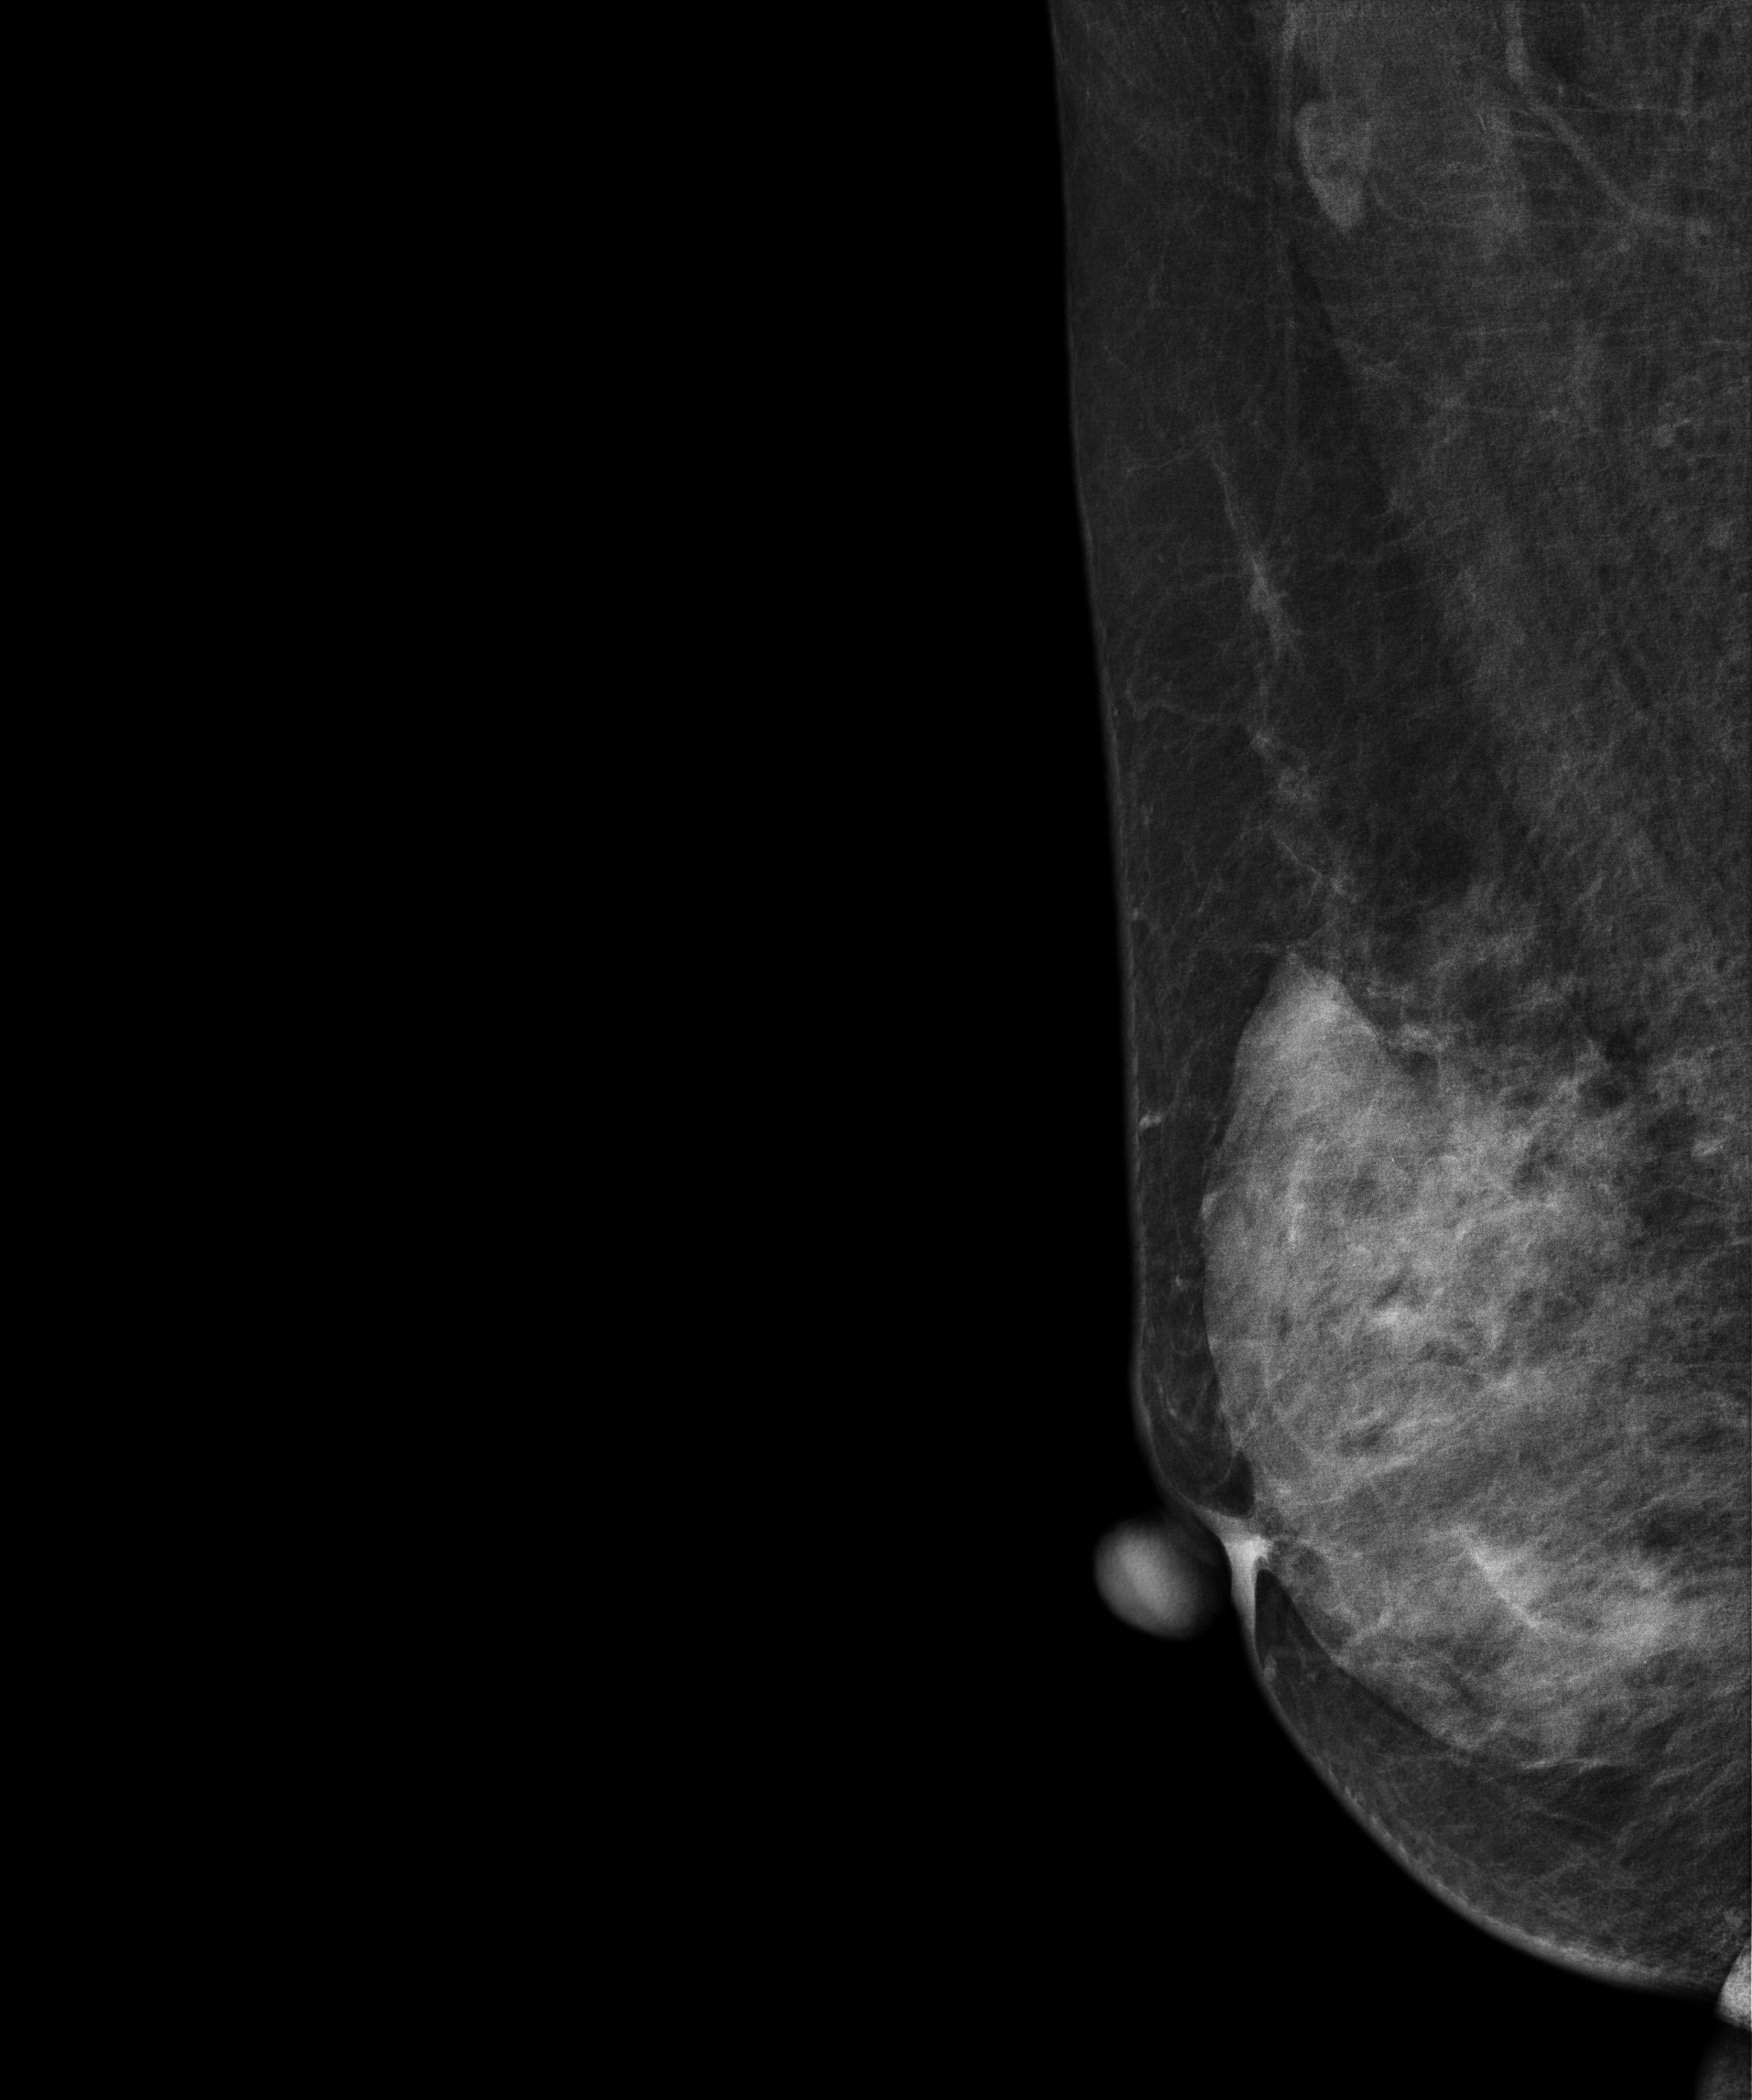
Digital mammography. Right breast, medio-lateral oblique projection. 58 y/o patient.
Contralateral breast — no documented abnormality on this side.